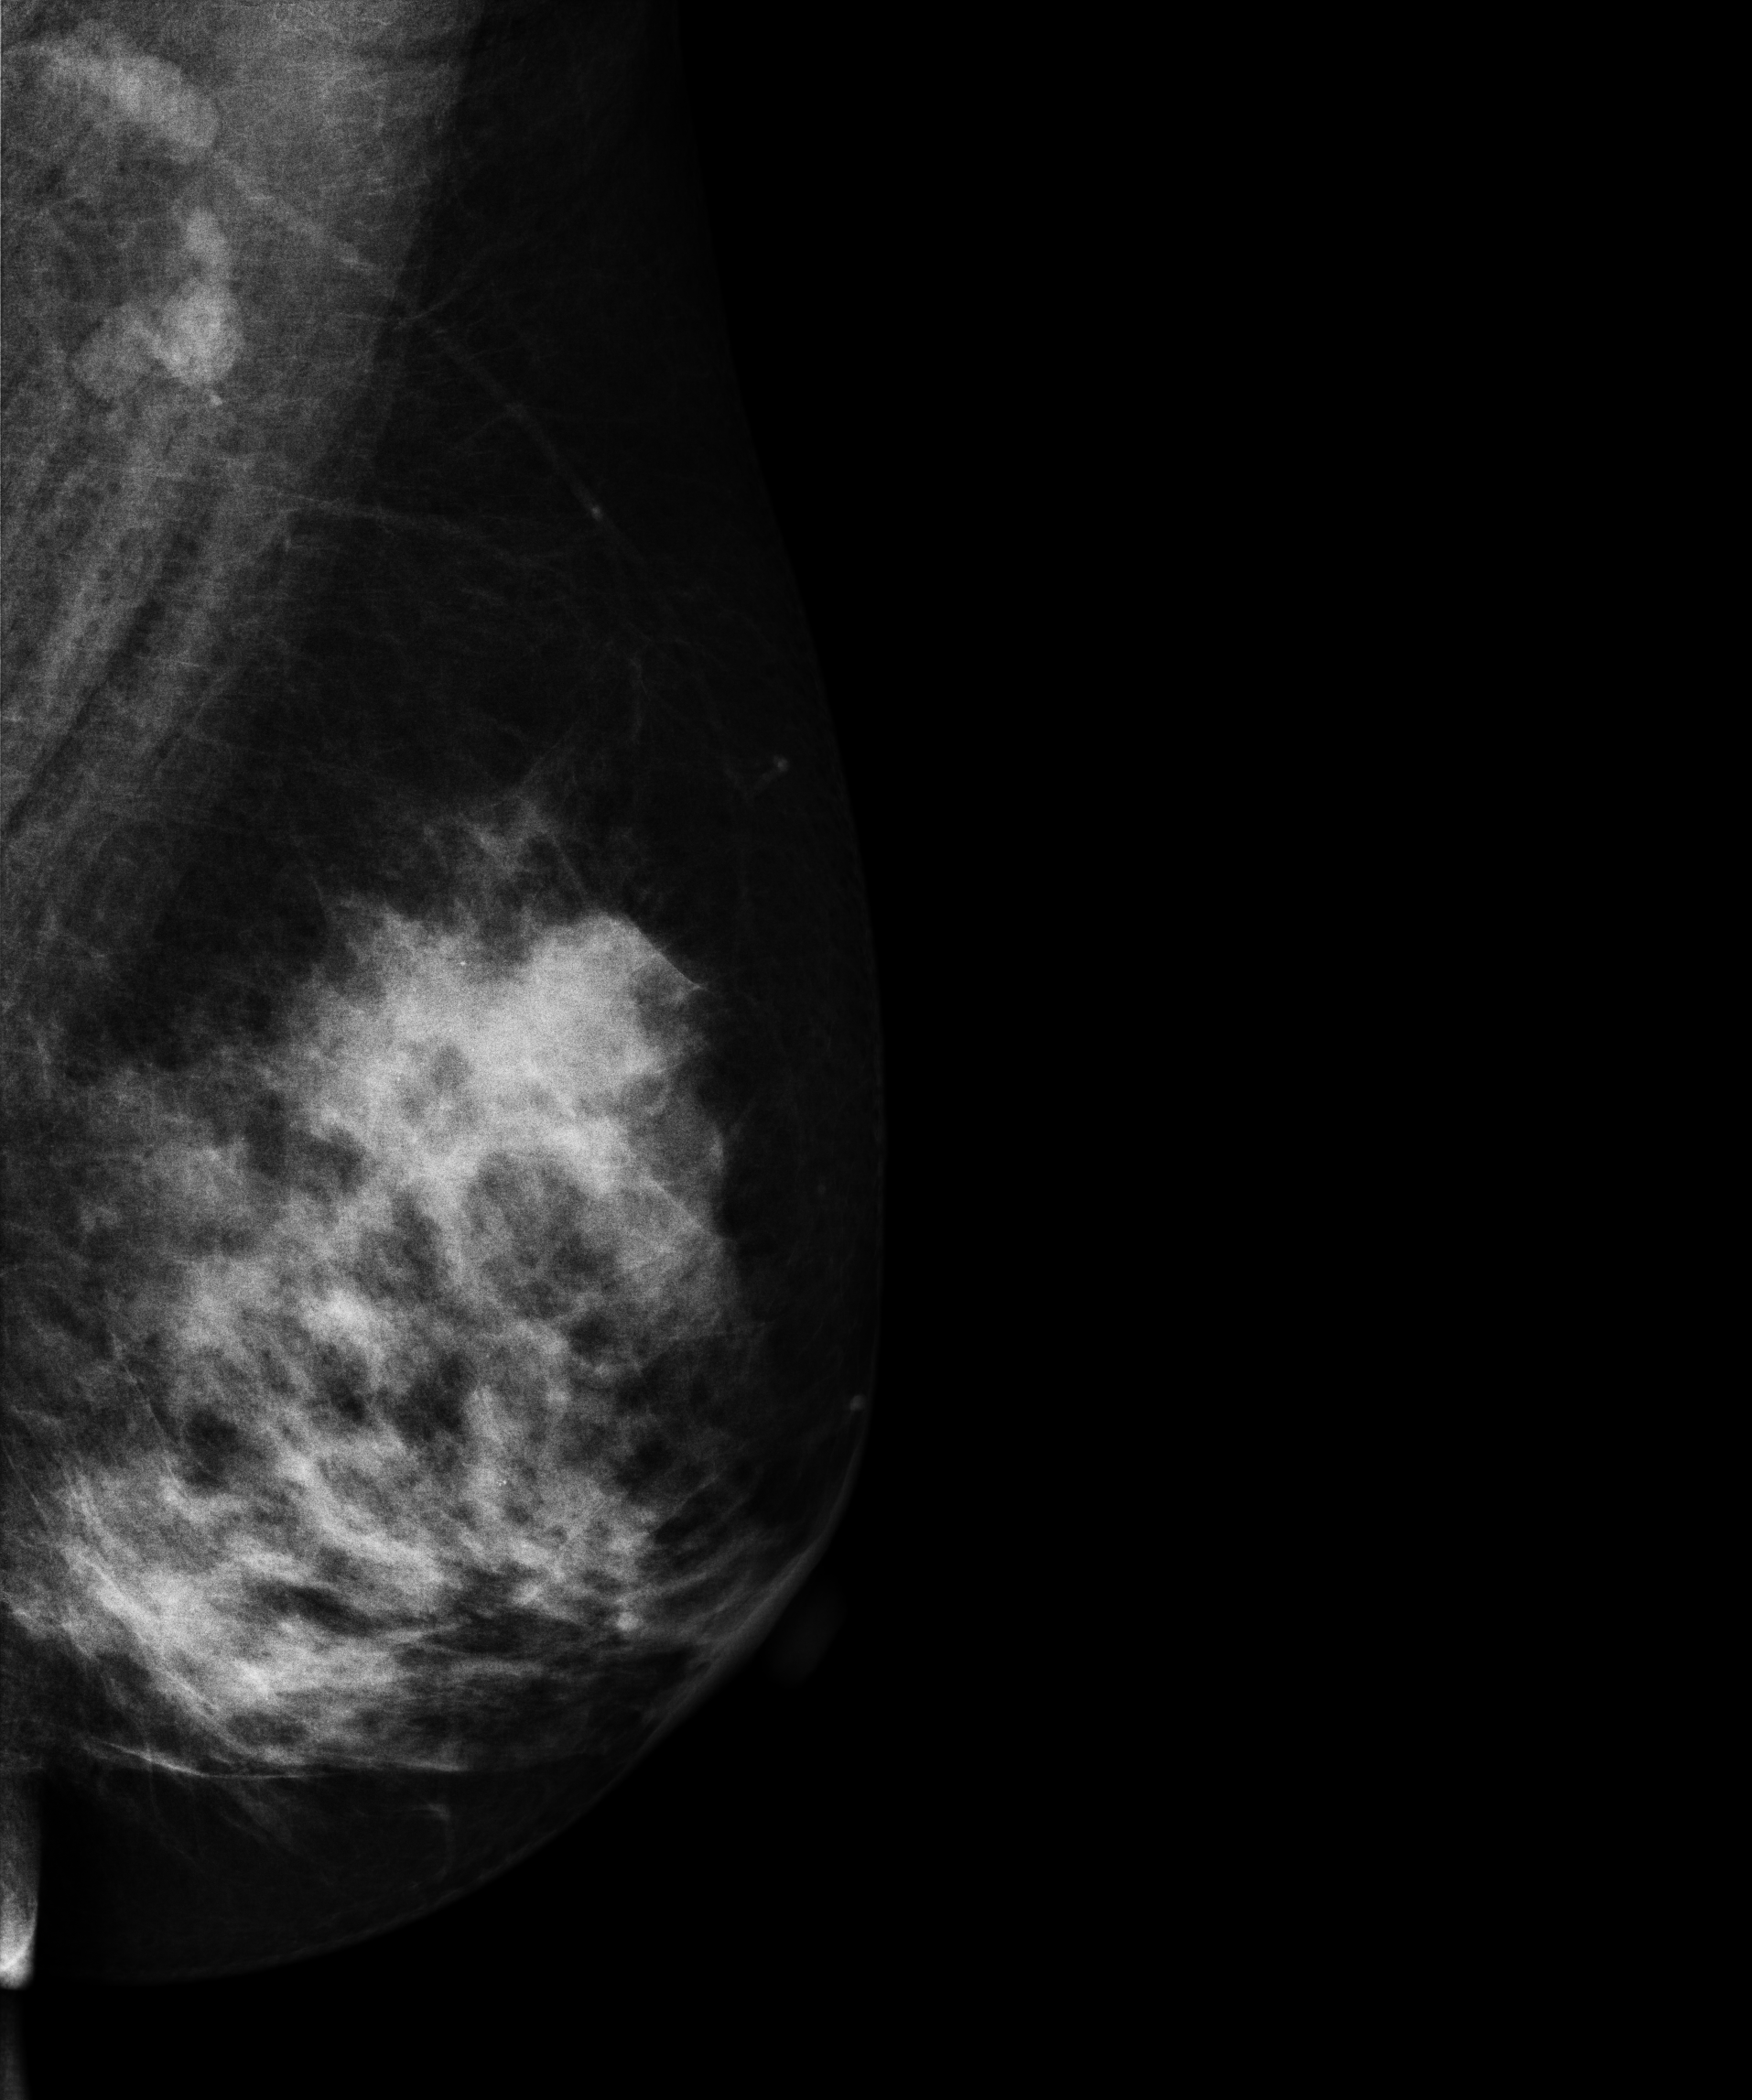
MLO mammogram of the left breast. Patient age 51.
Contralateral breast — no documented abnormality on this side.